CC mammogram of the left breast. 38-year-old patient.
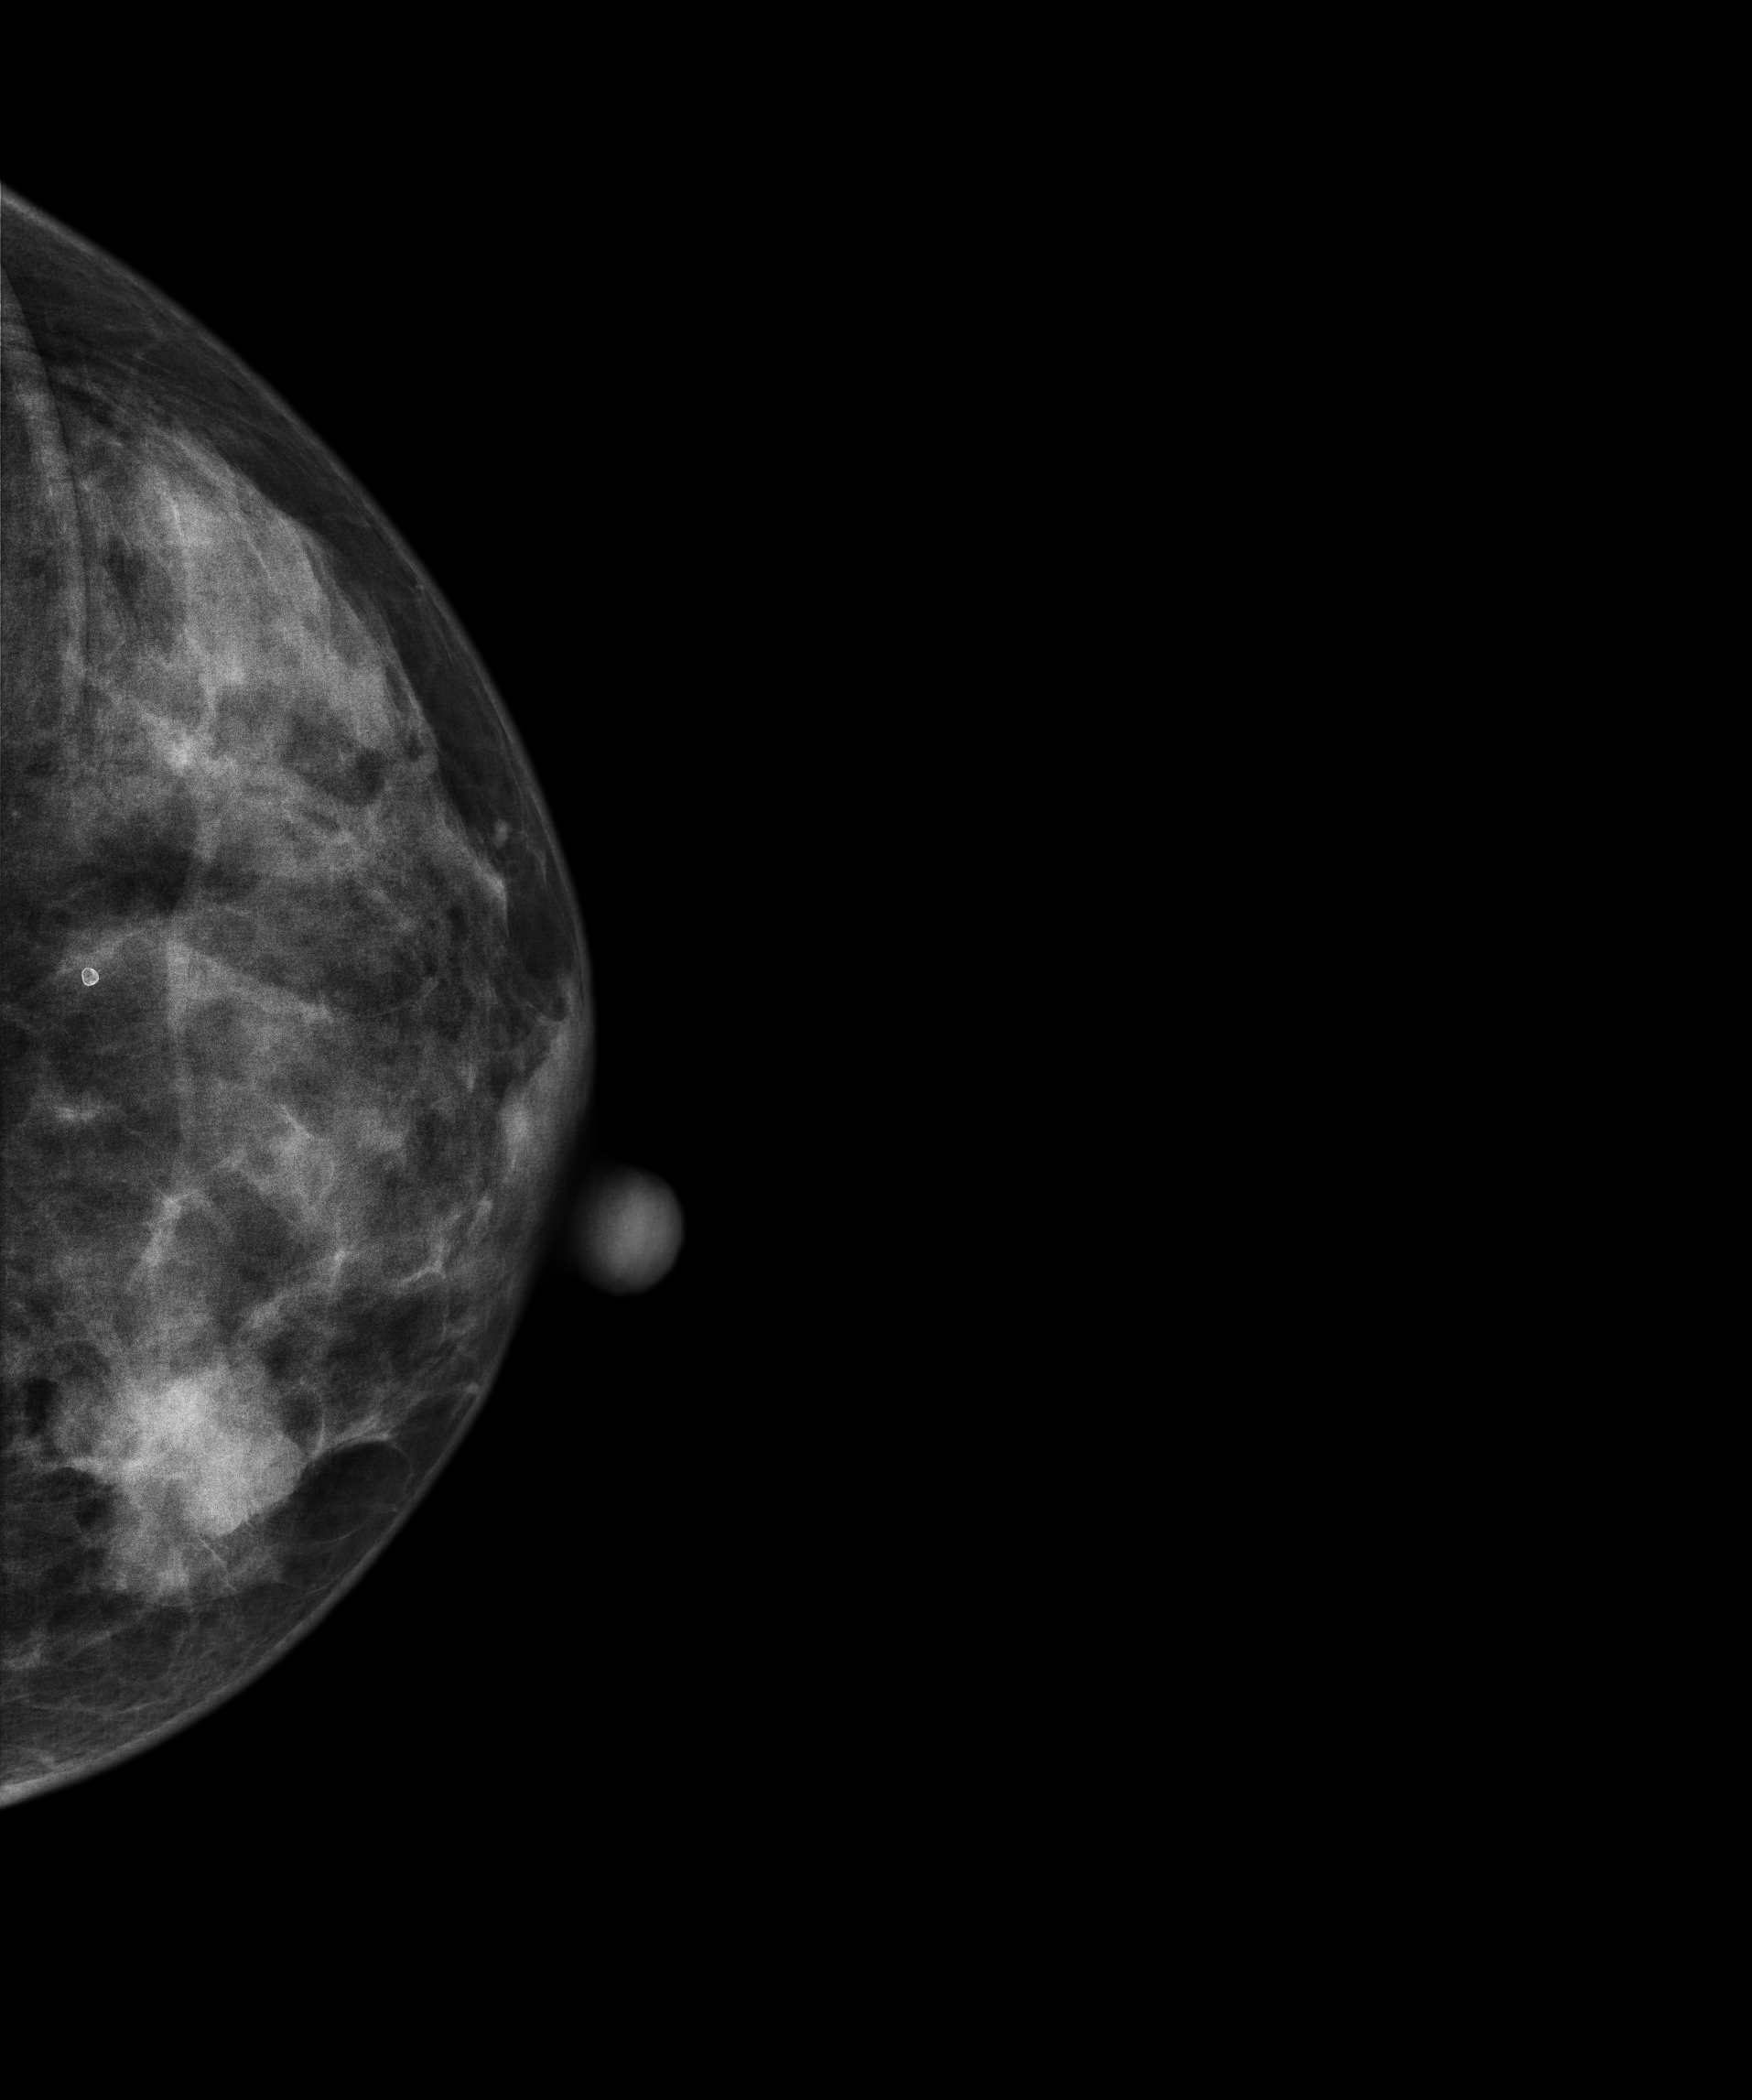
This breast has a mass, biopsy-proven malignant. Molecular subtype: luminal B.